Left-breast mammogram, cranio-caudal. 30 y/o patient.
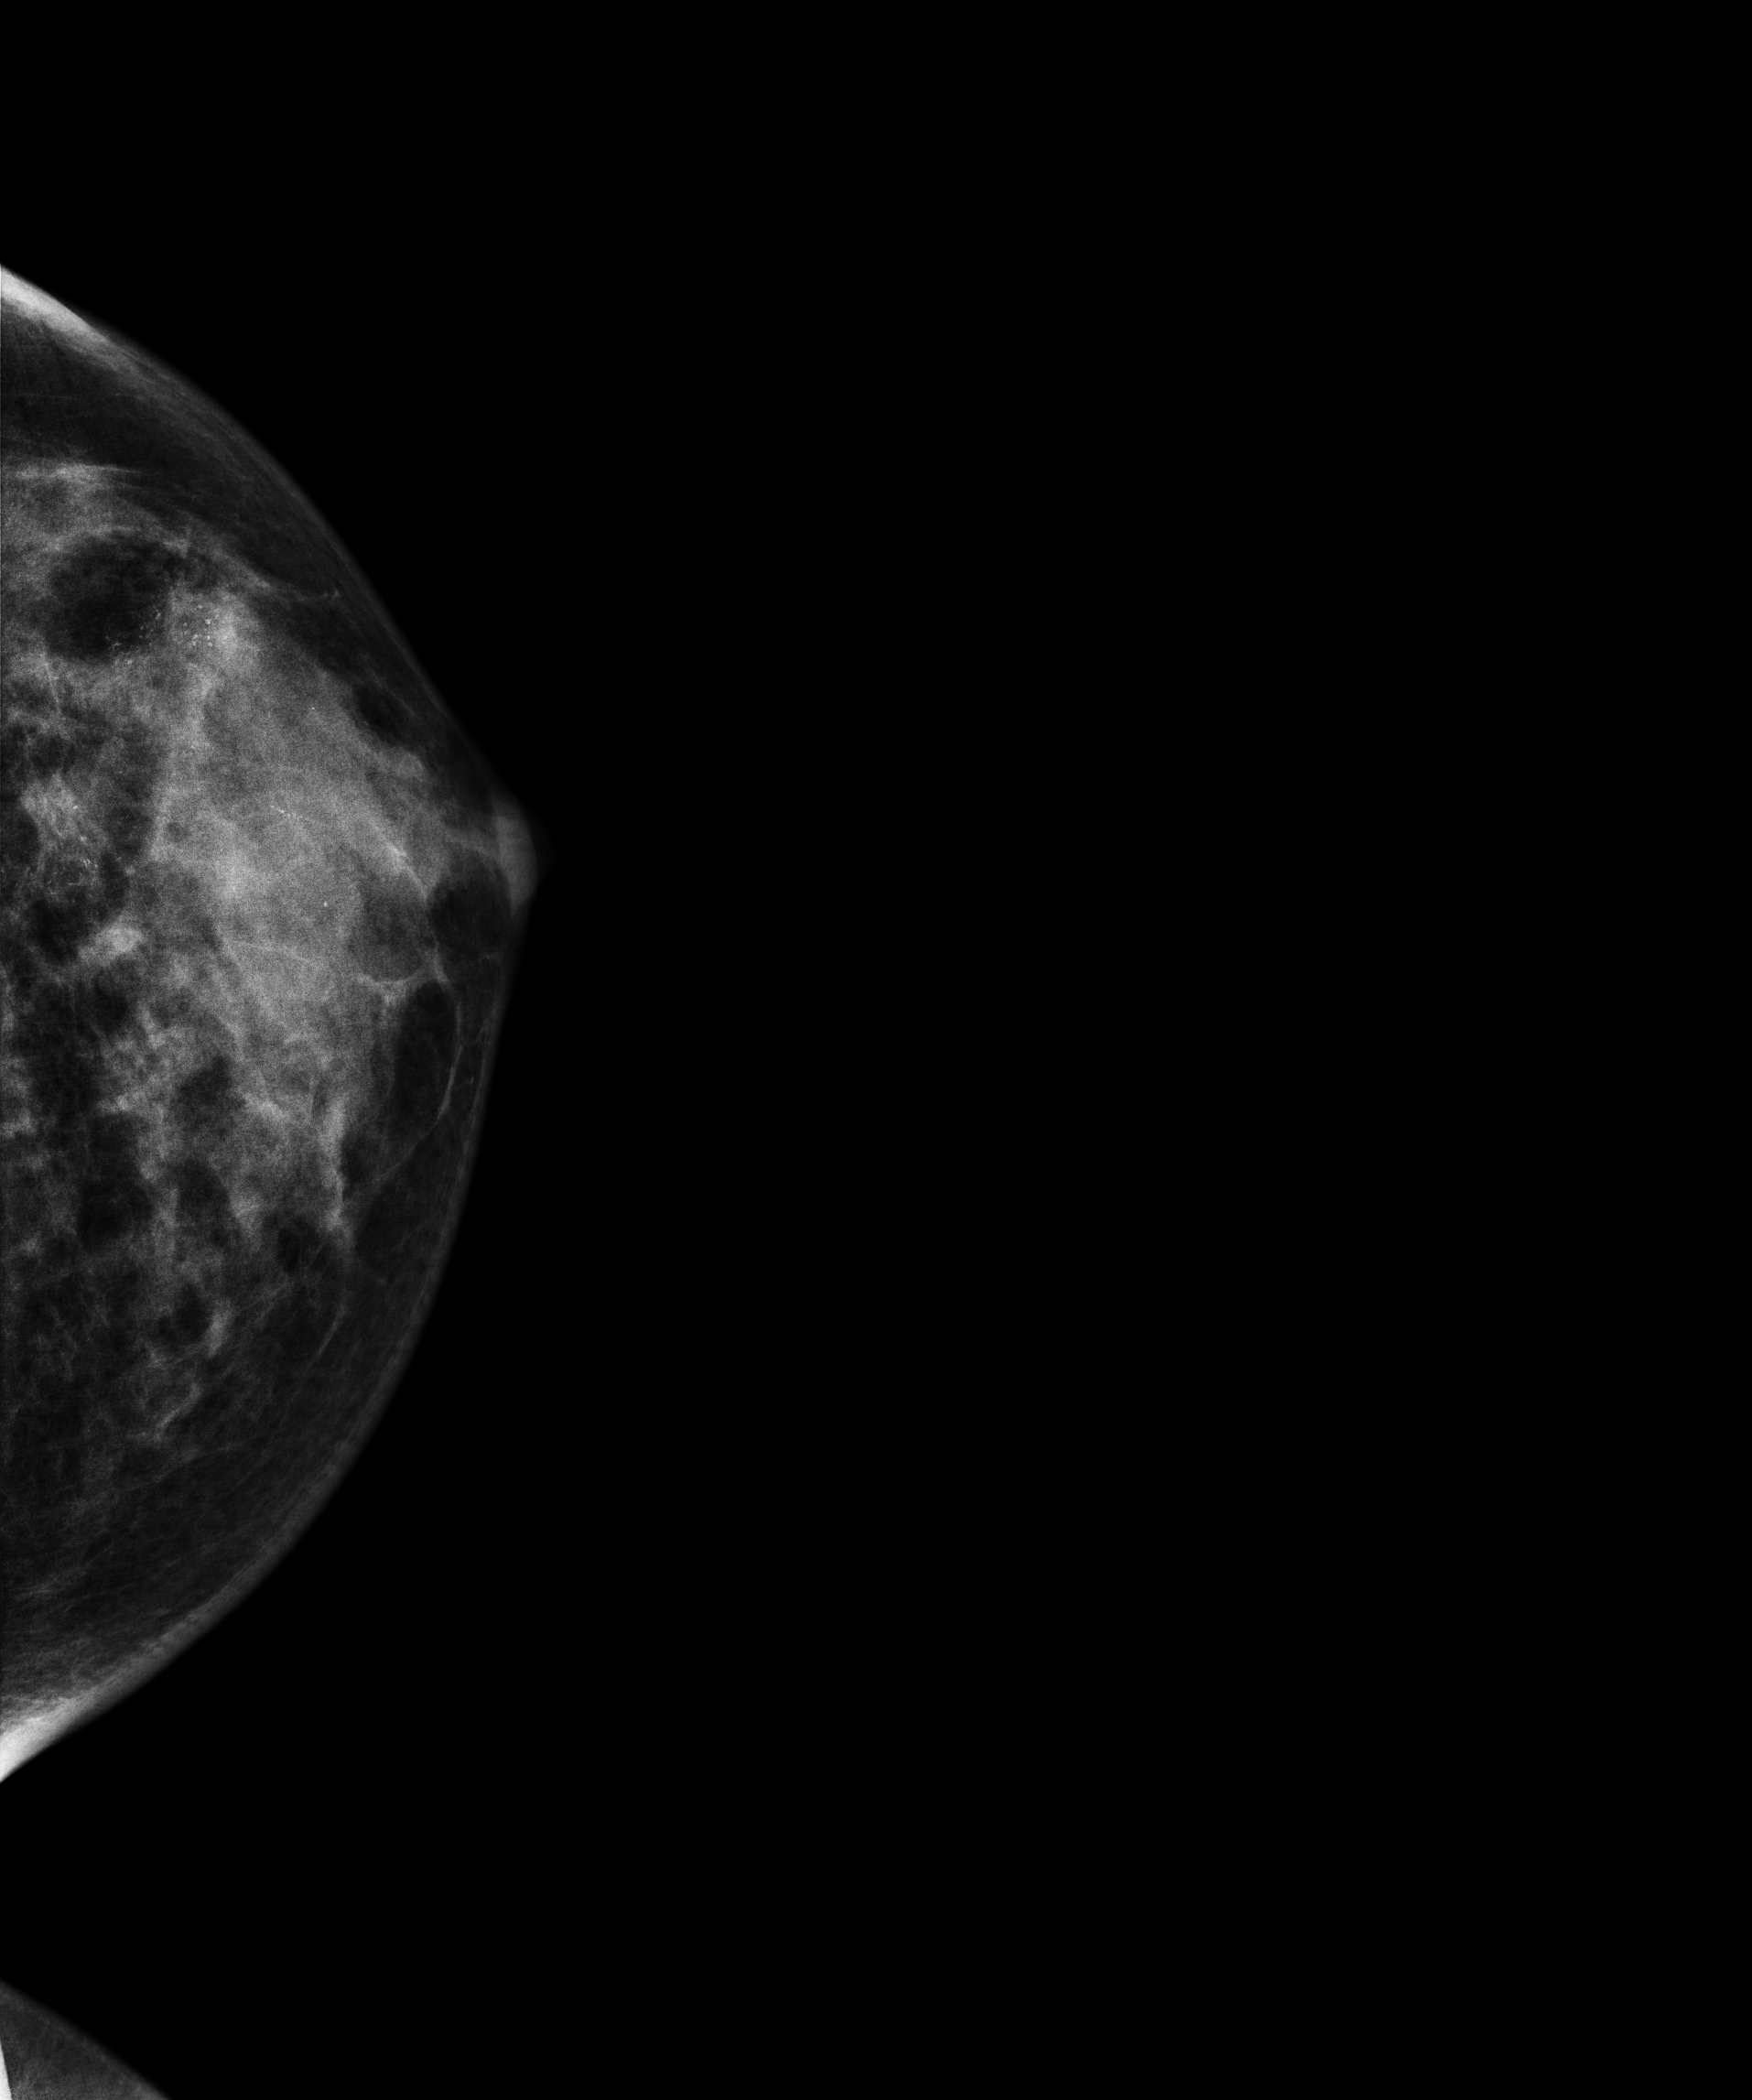
This breast has a mass and calcifications, pathology-confirmed malignant. Molecular subtype: luminal B.